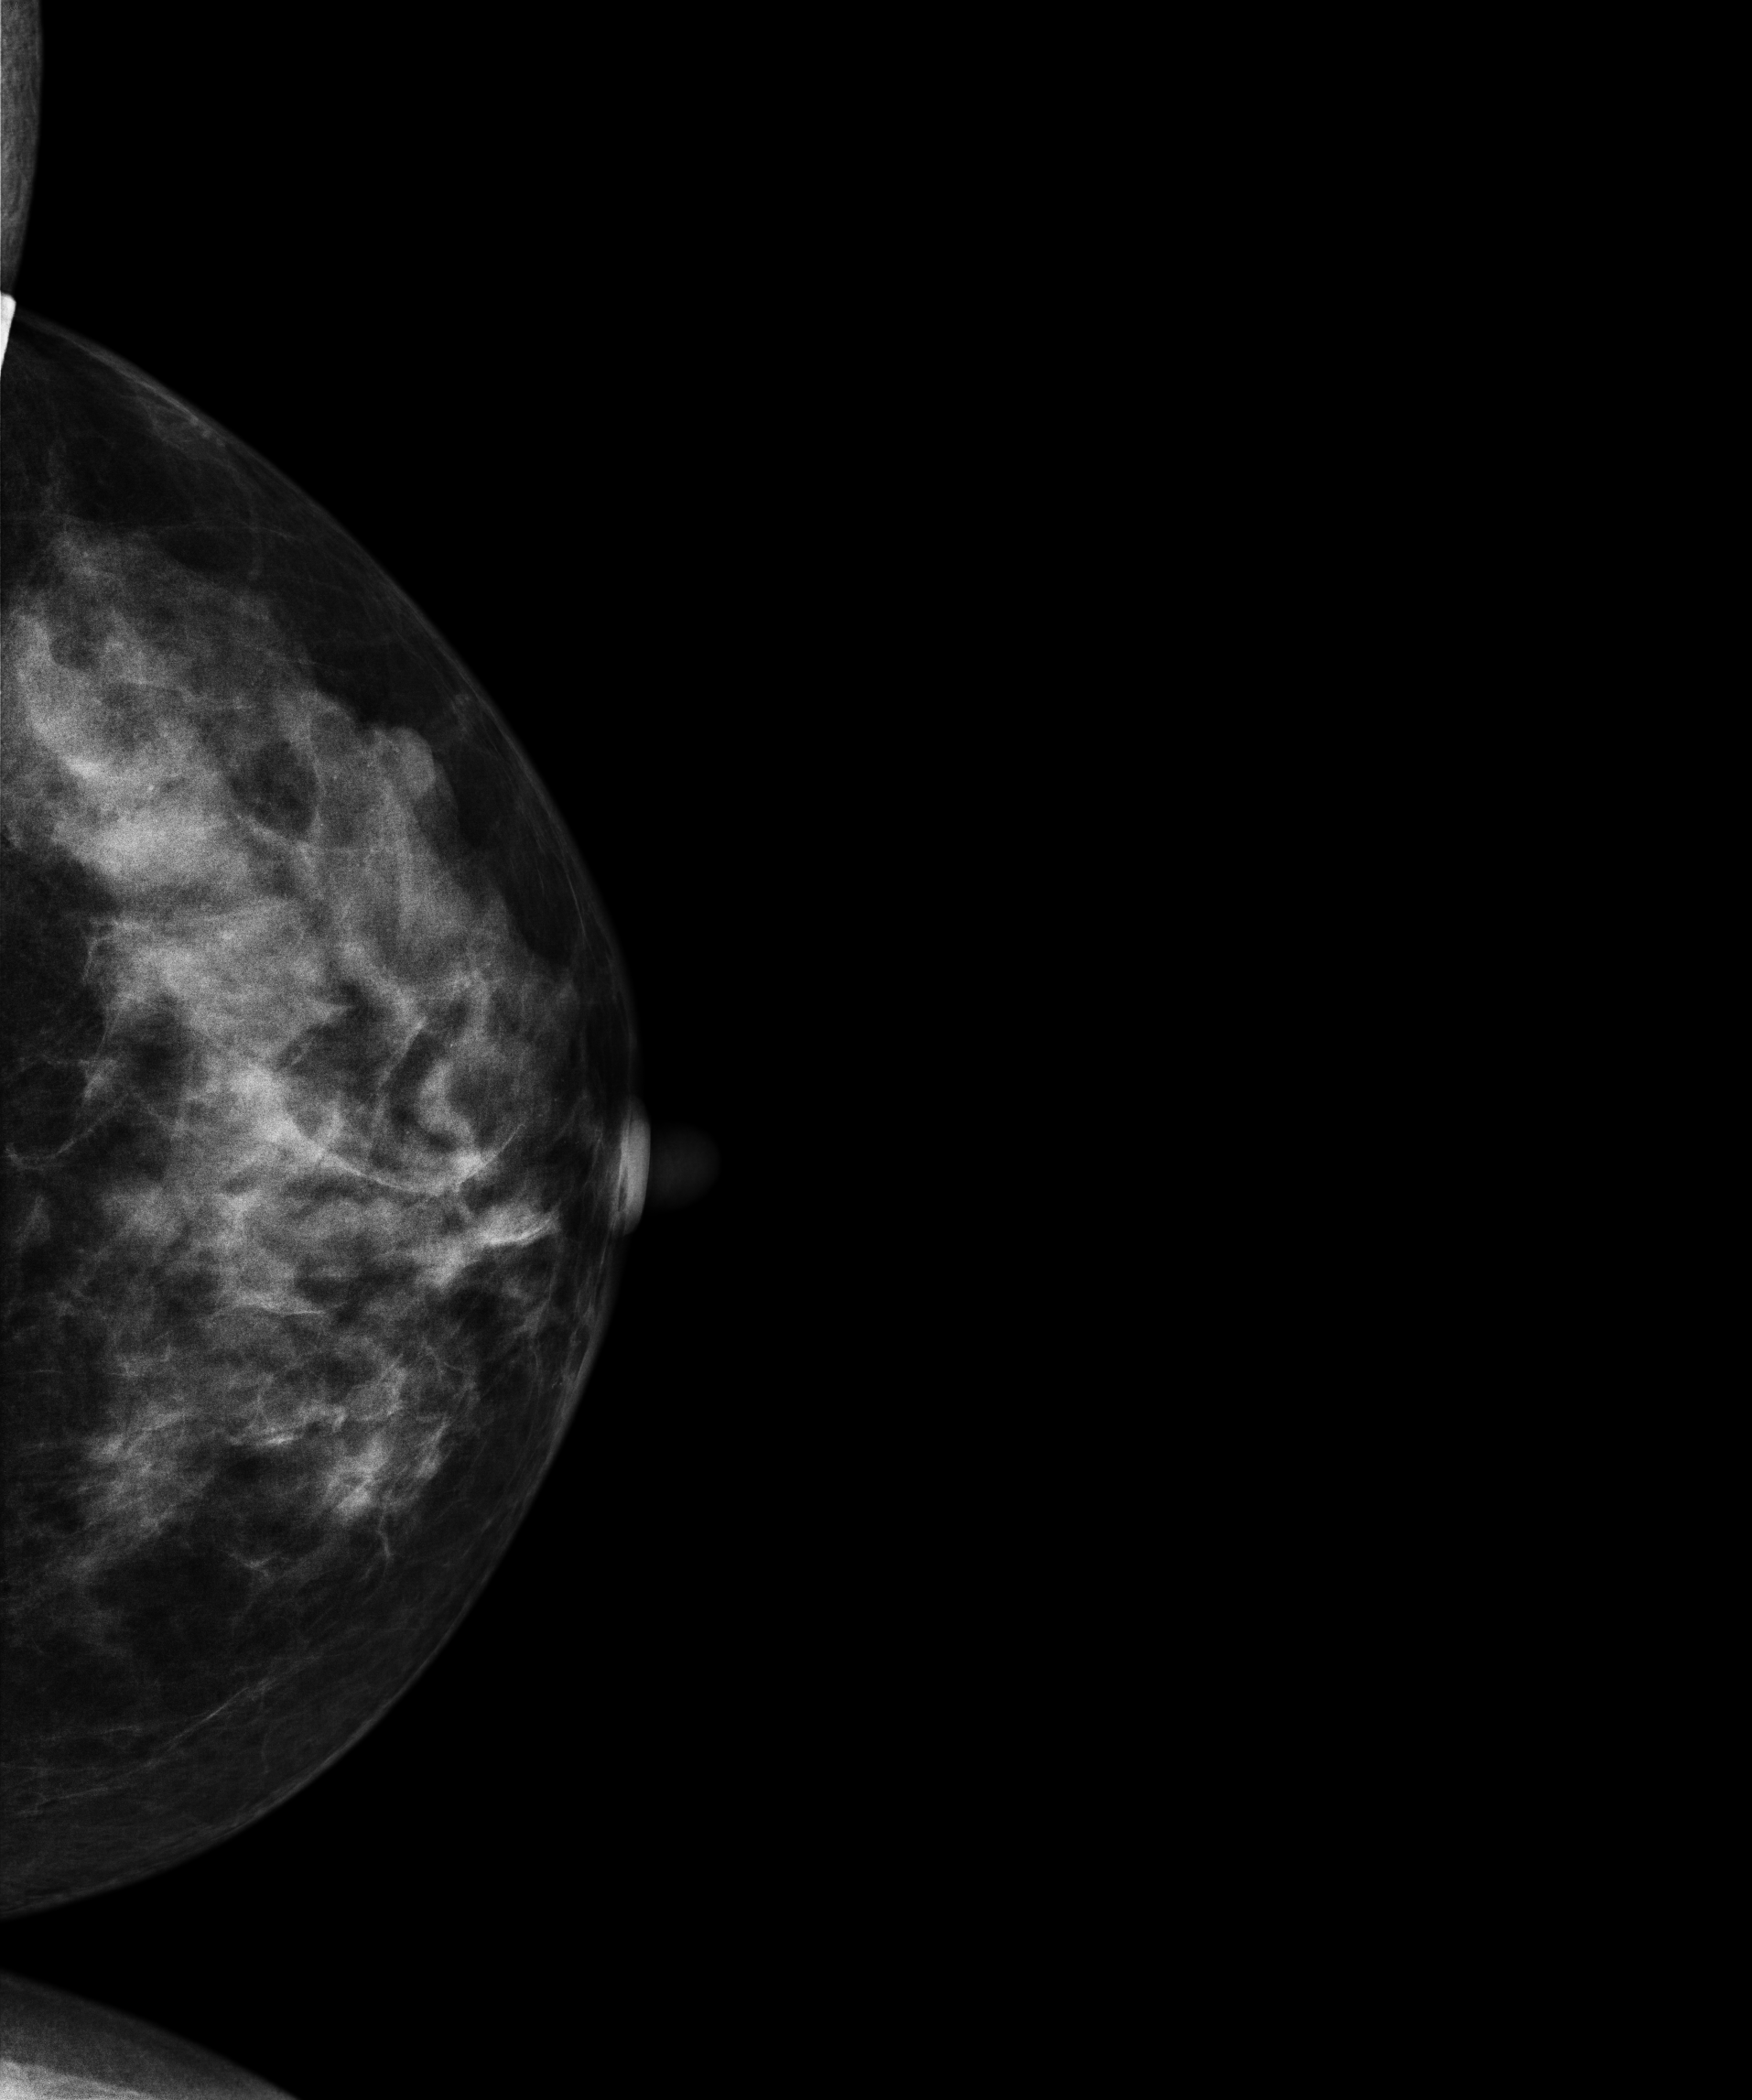
Mammogram, left breast, CC view. Patient age 41.
This breast has calcifications, biopsy-confirmed benign.